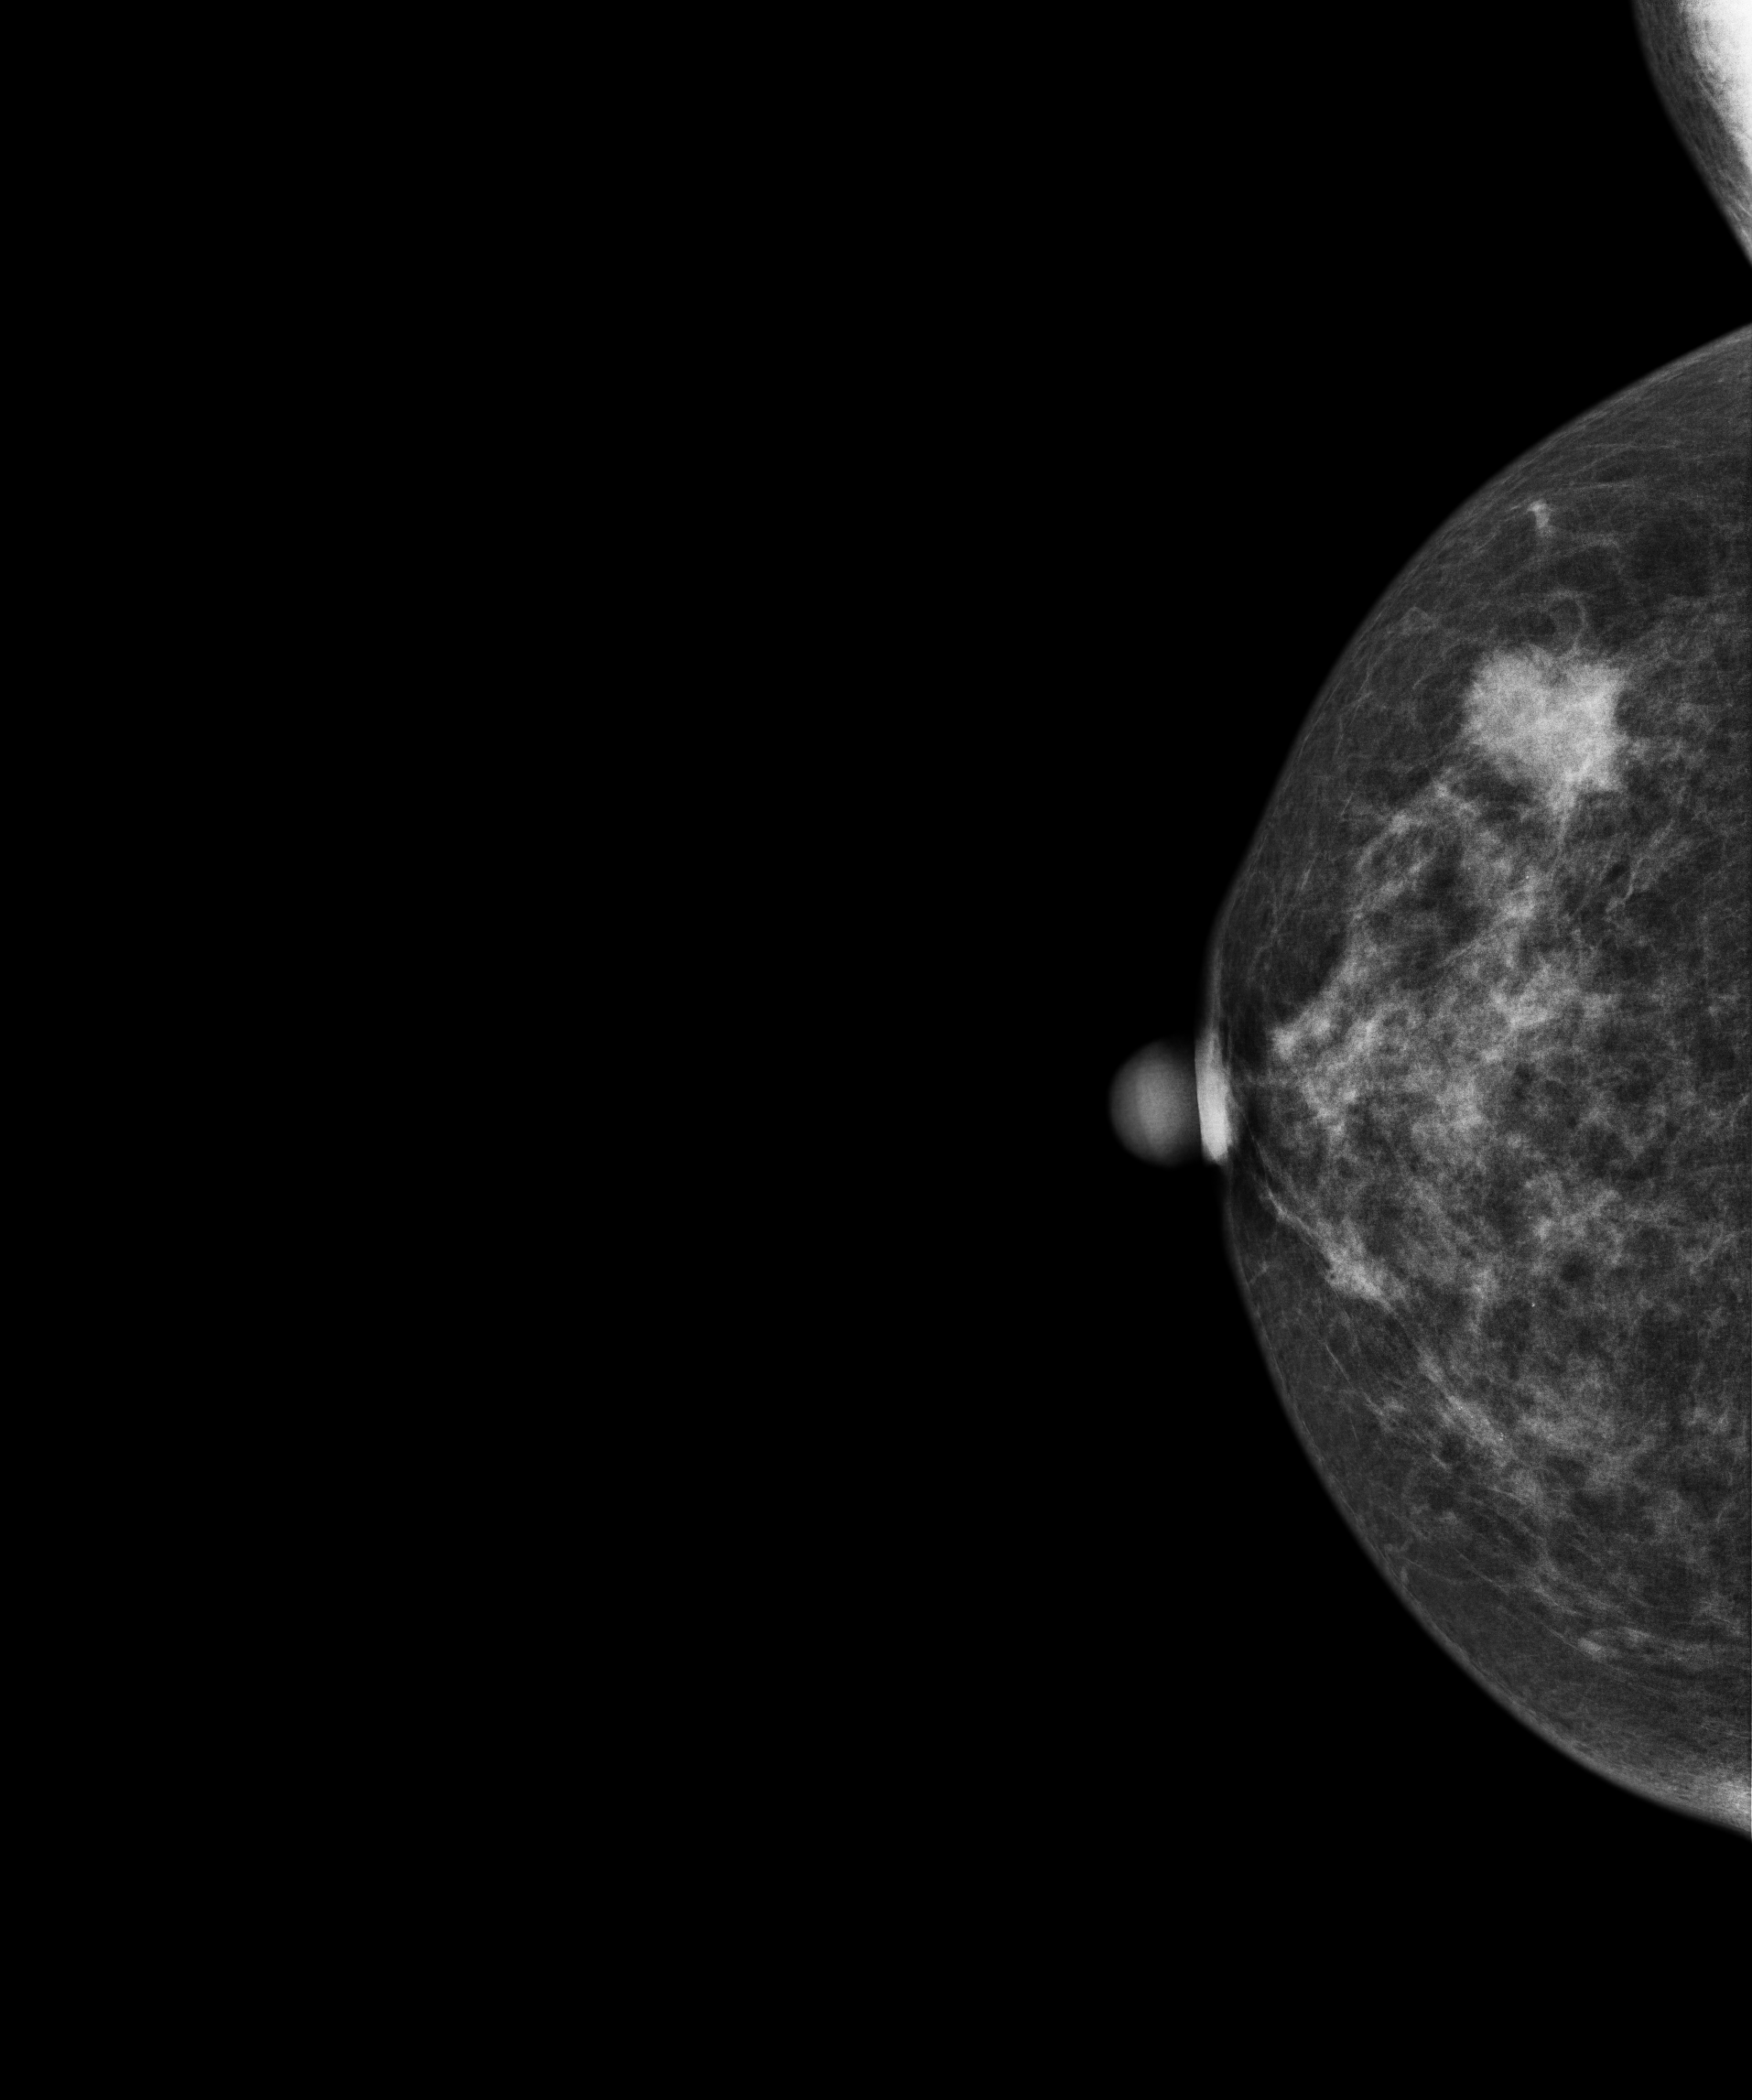
Mammogram — right CC. Patient age 60.
This breast has a mass, pathology-confirmed malignant. Molecular subtype: luminal B.